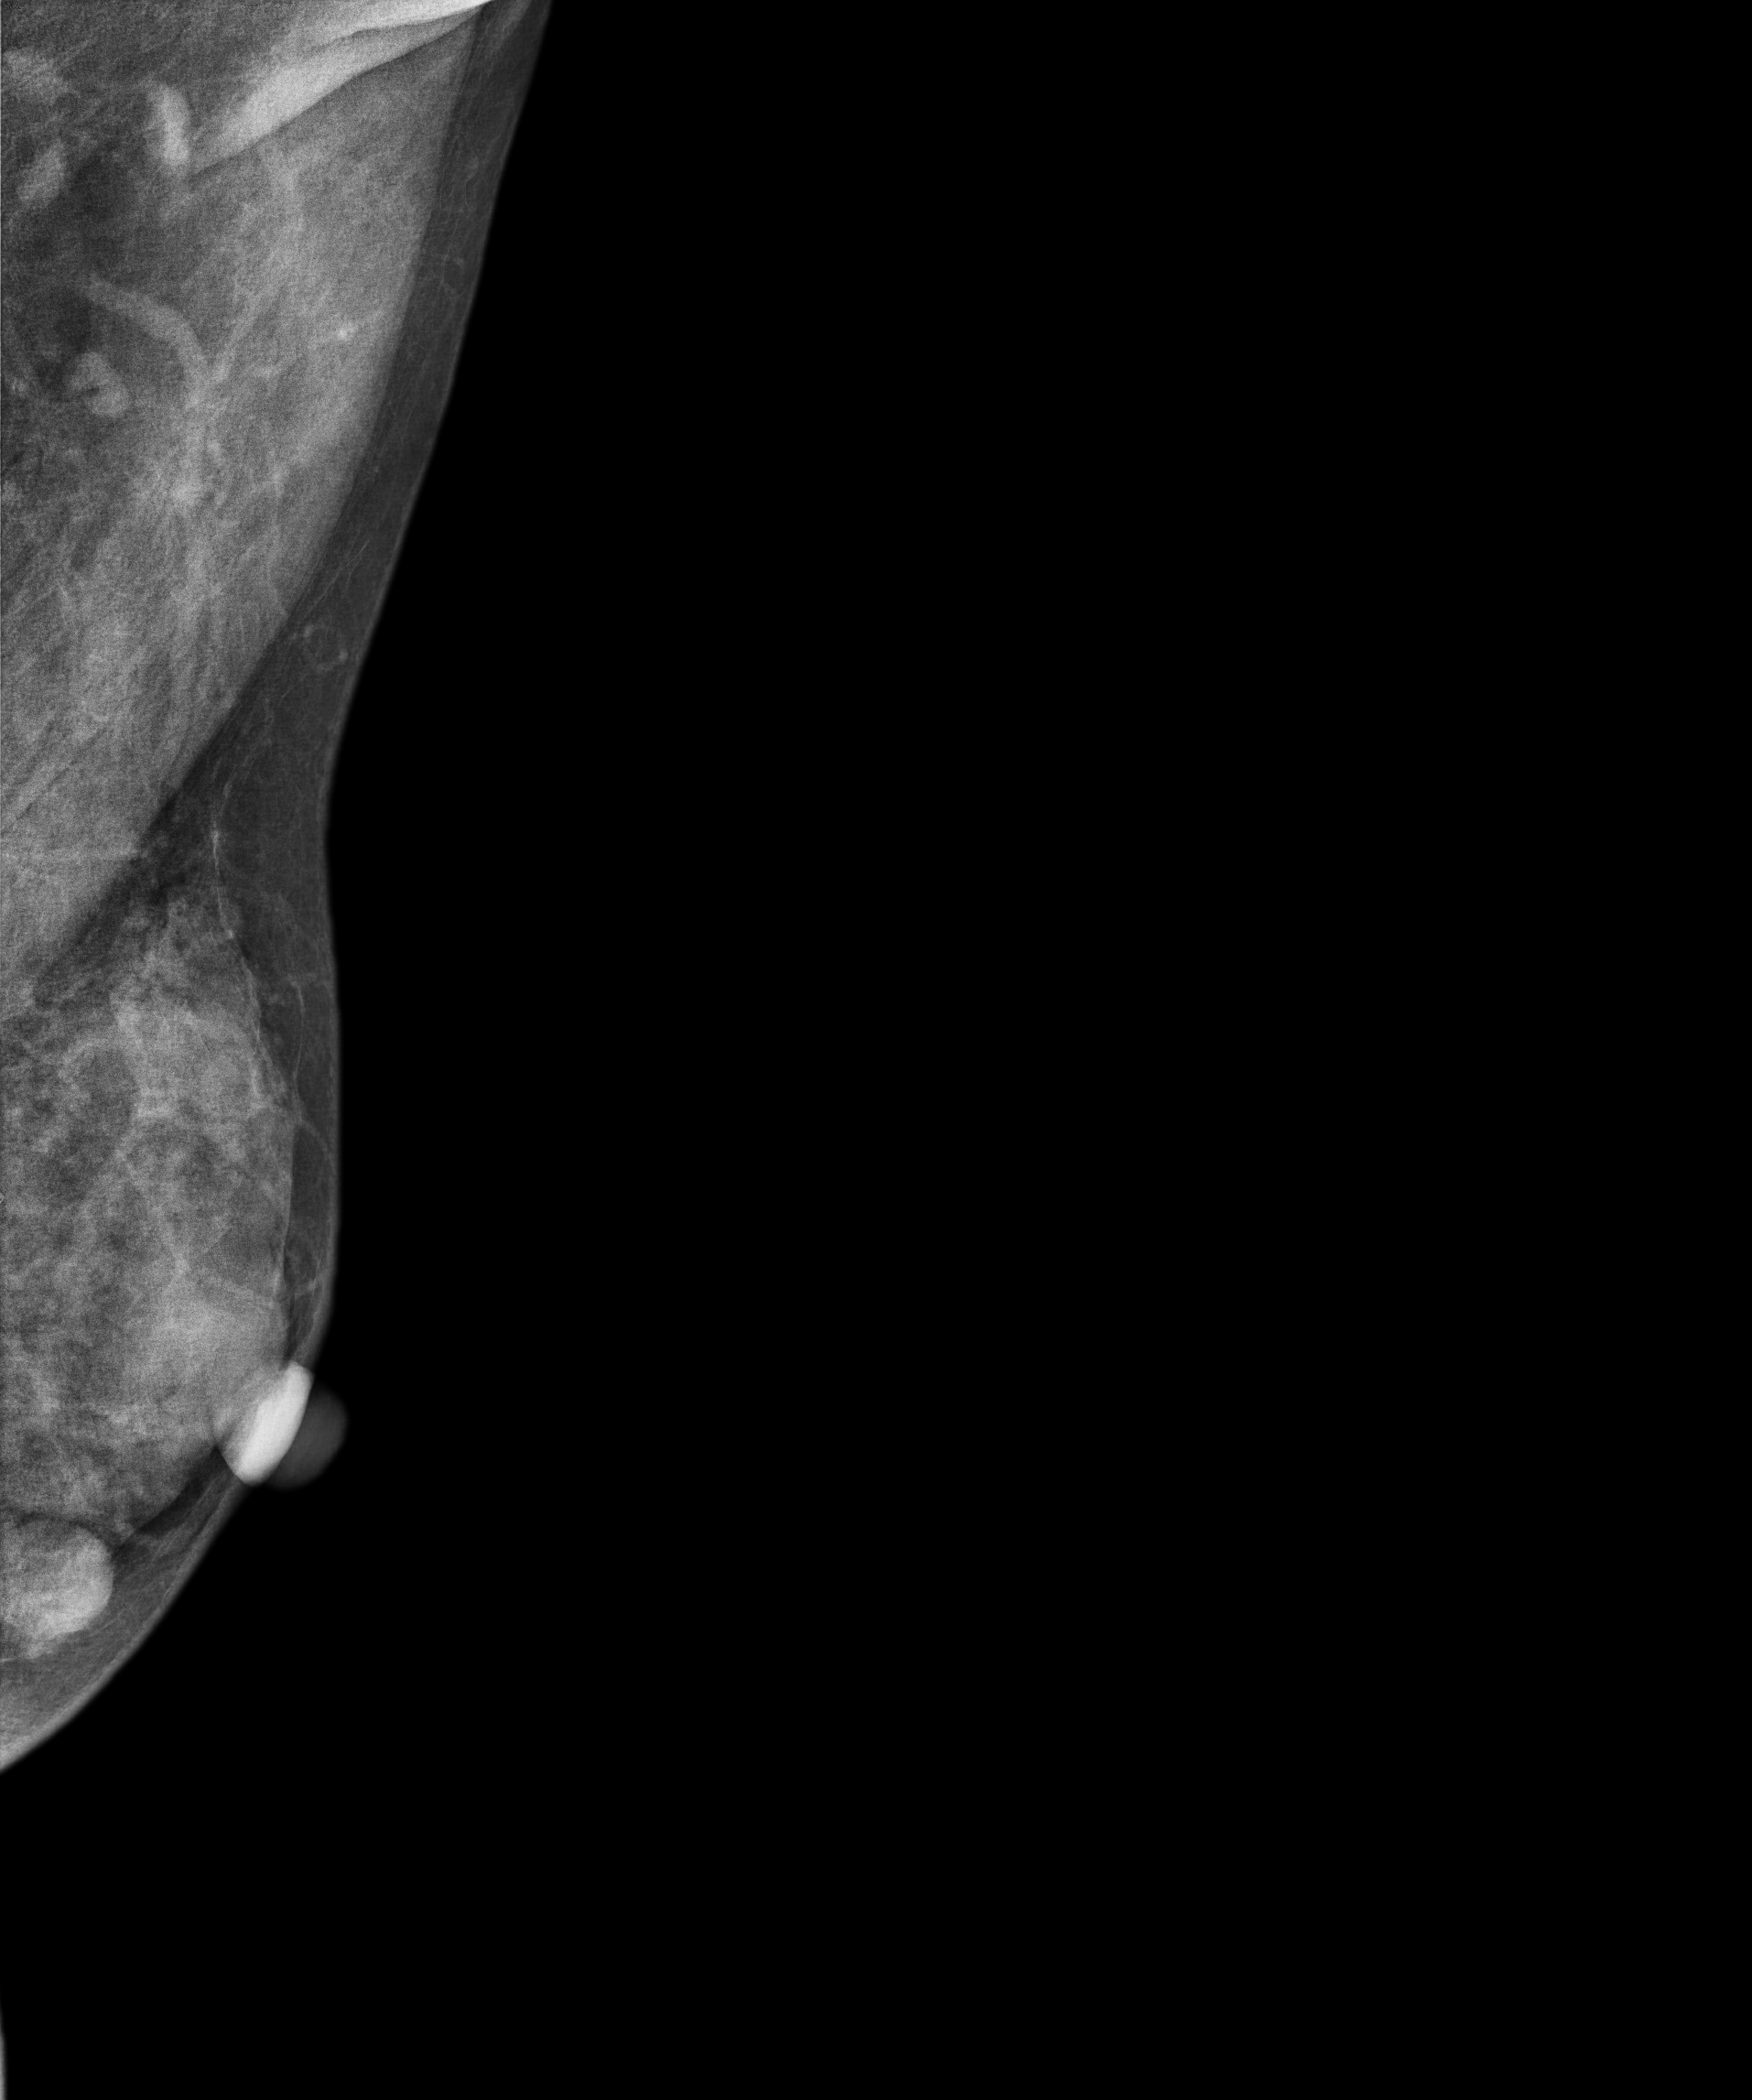
Left-breast mammogram, MLO. 44 y/o patient.
This breast has a mass, biopsy-confirmed benign.